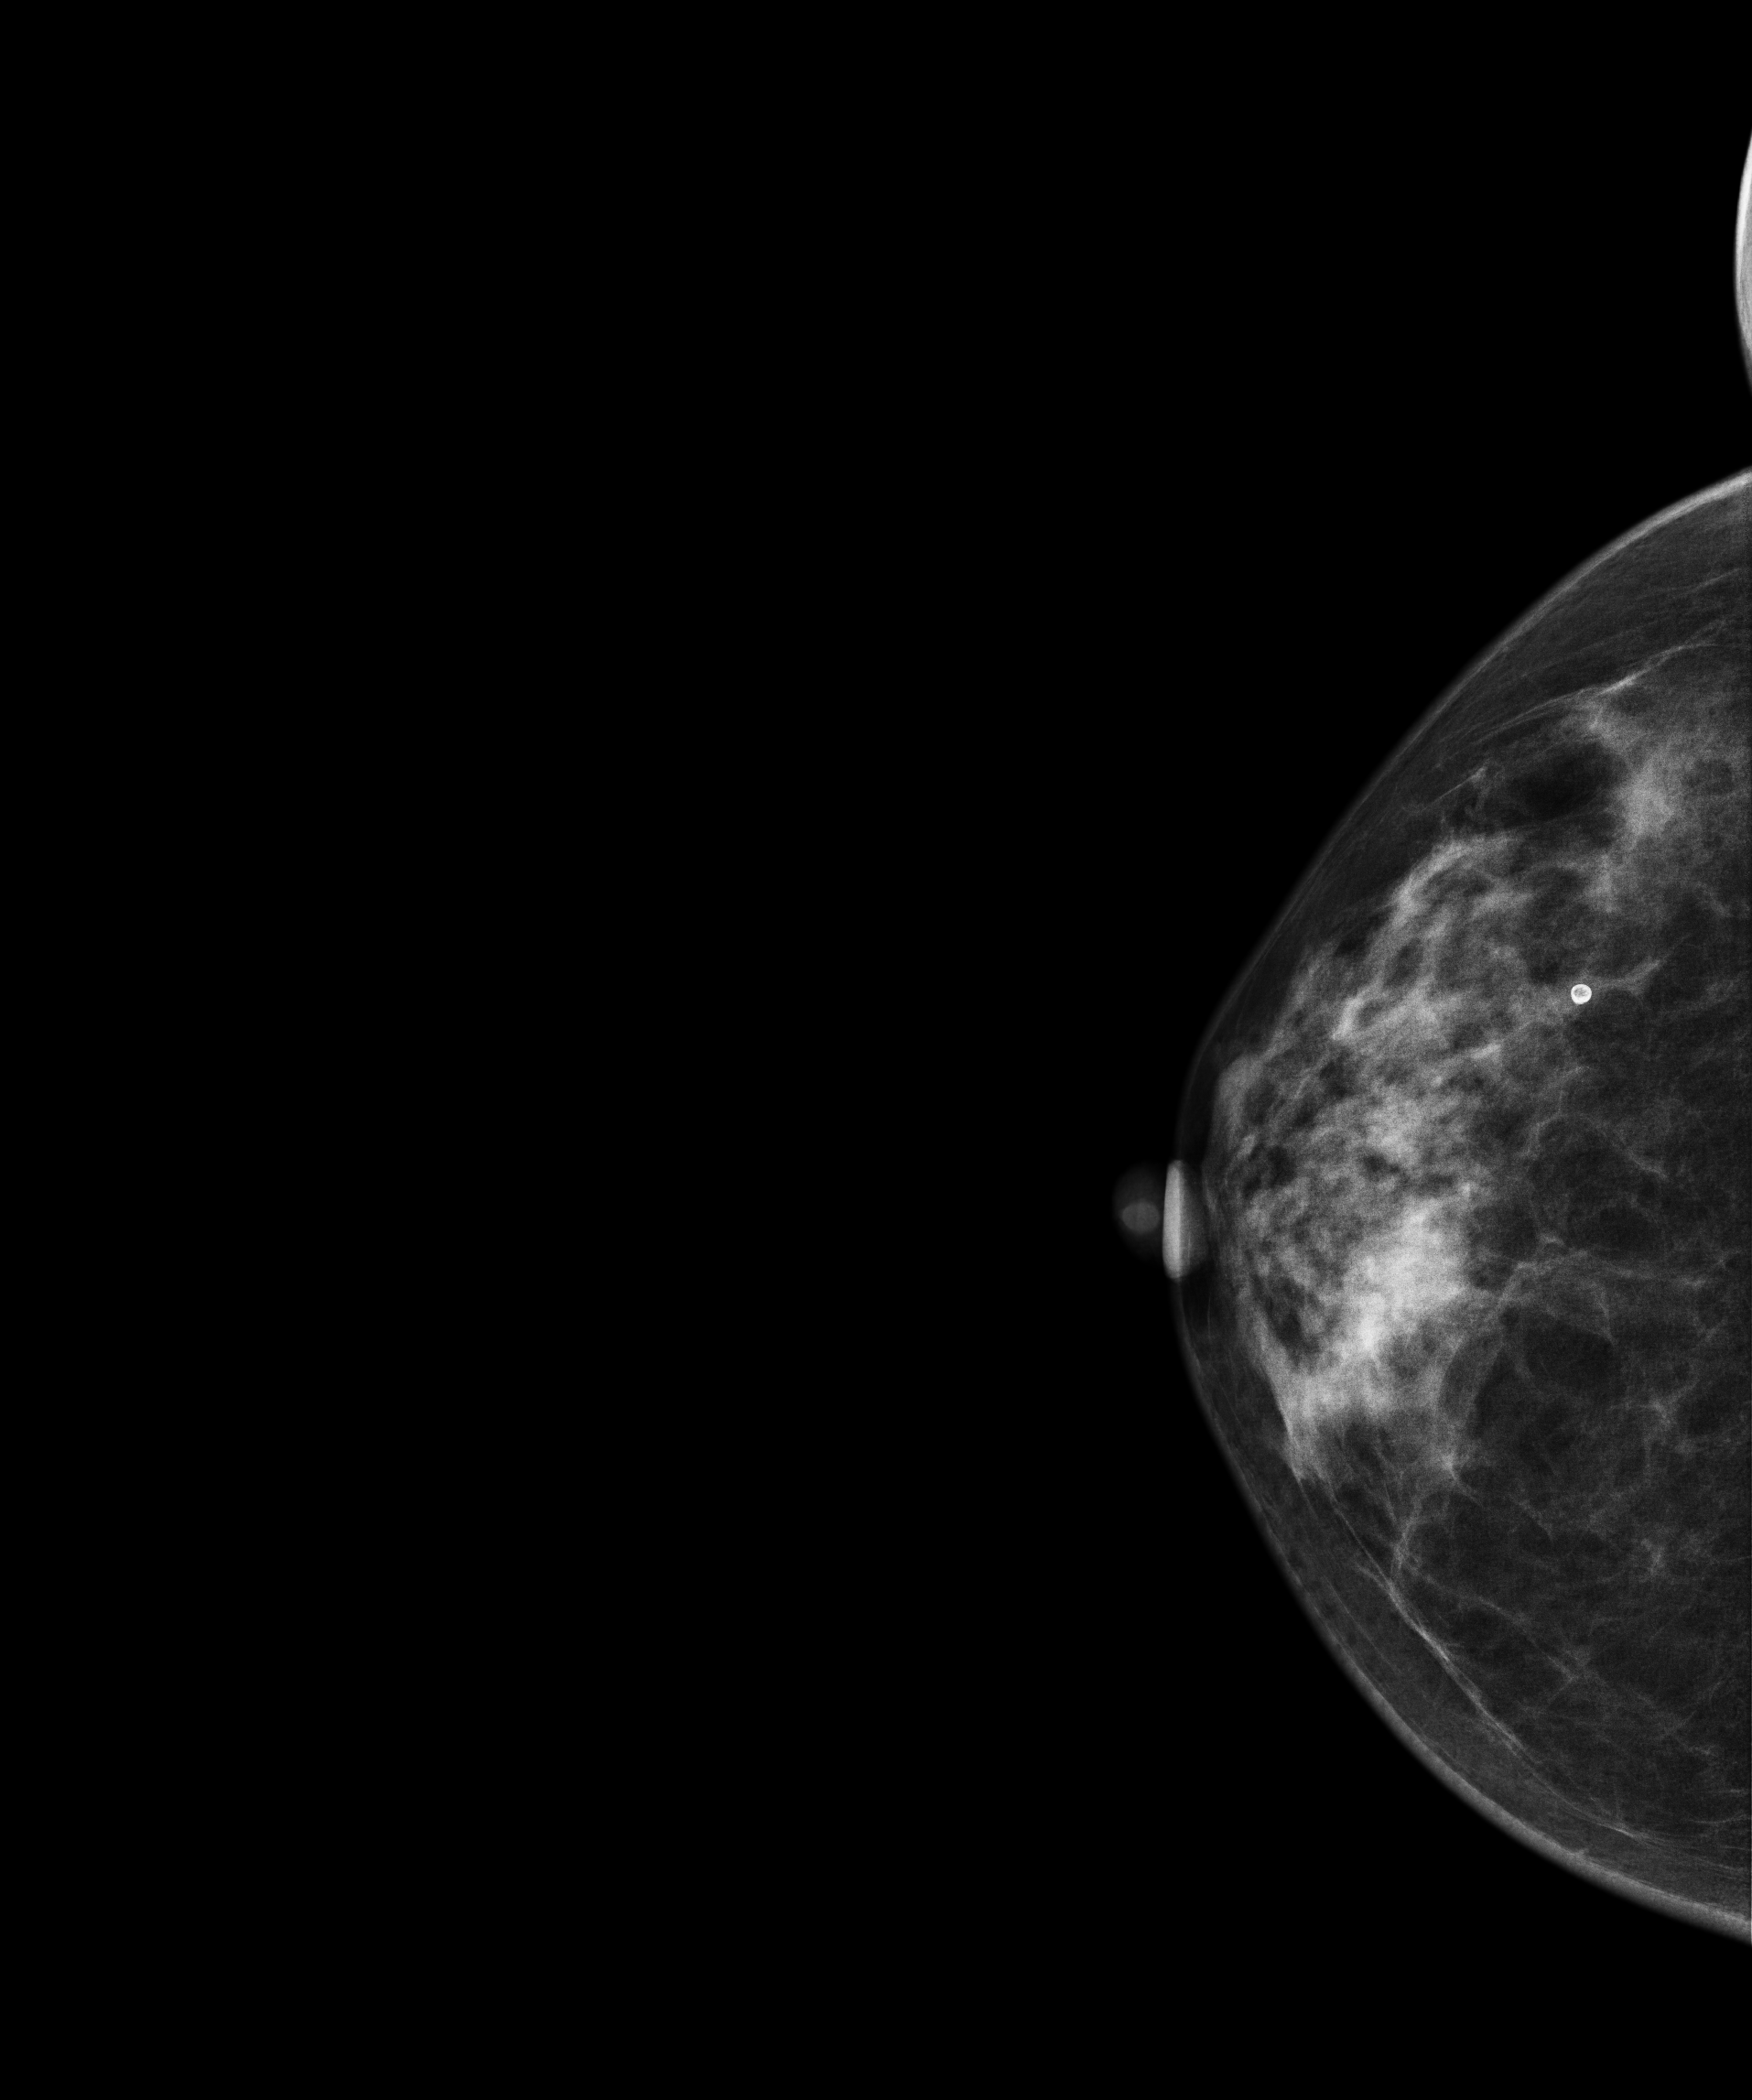
Cranio-caudal mammogram of the right breast. Patient age 50.
Contralateral breast — no documented abnormality on this side.